Digital mammography. Left breast, MLO projection. Patient age 61.
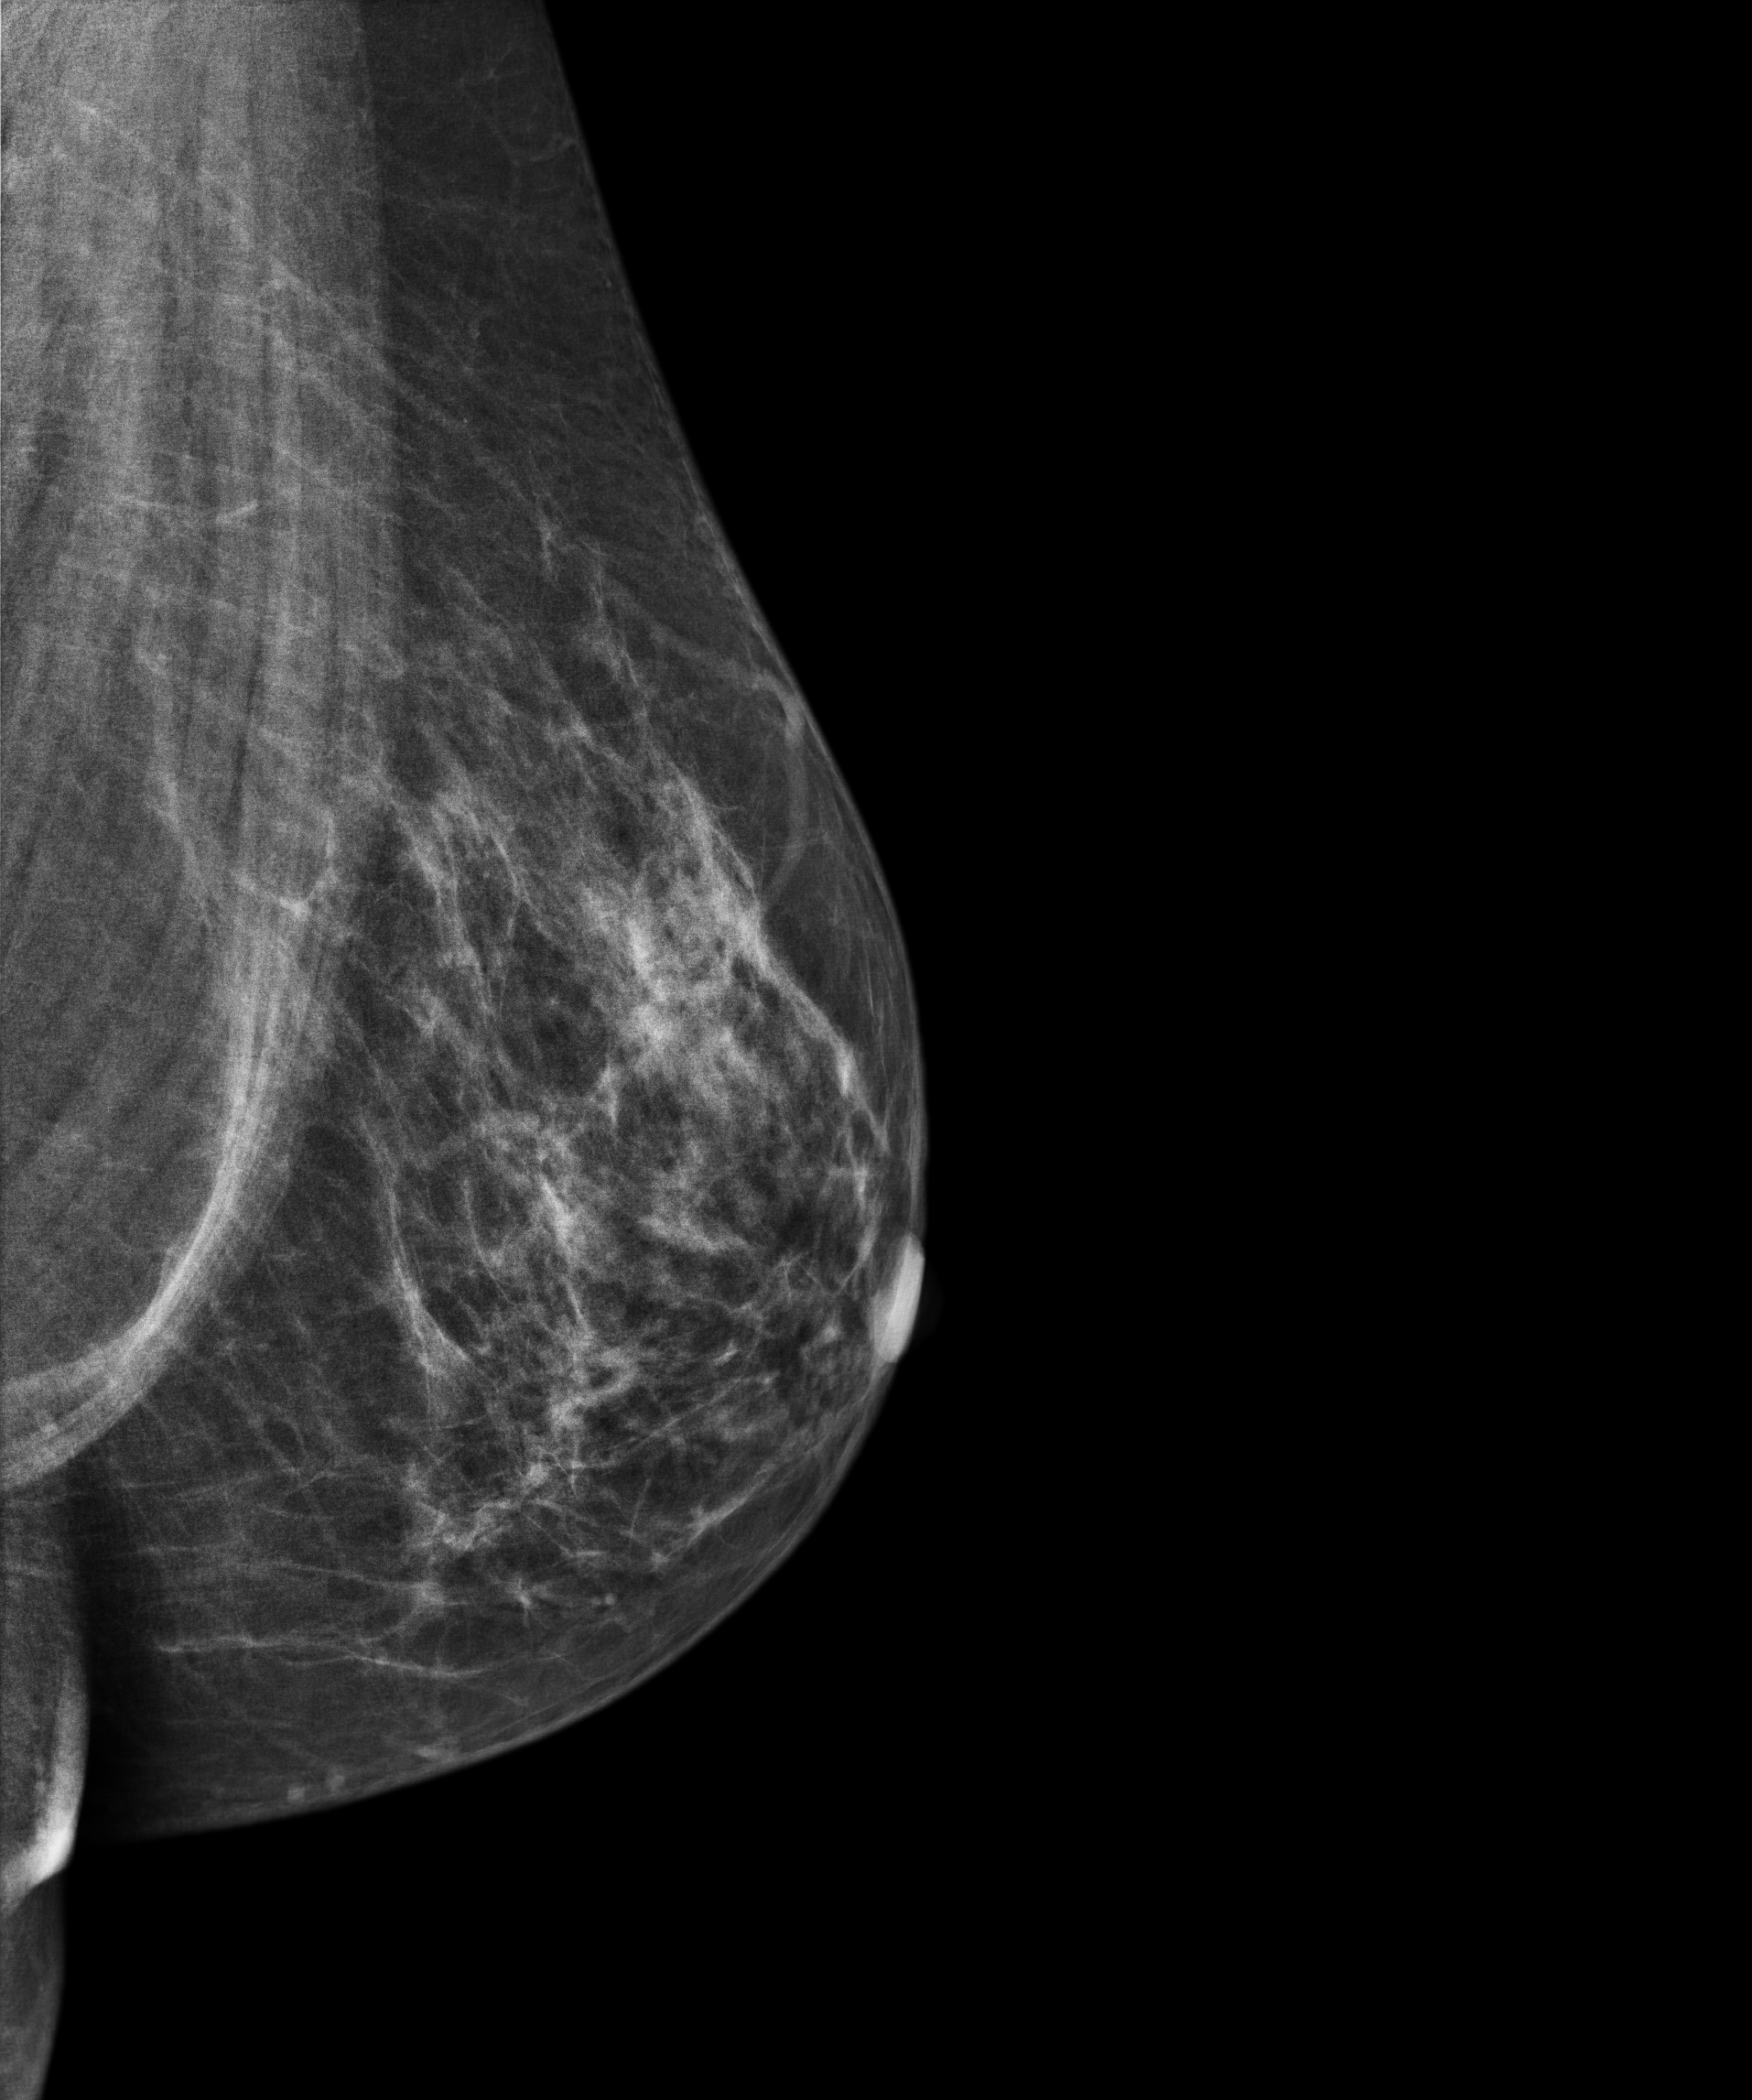
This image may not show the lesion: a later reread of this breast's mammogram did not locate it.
This breast has a mass, histologically confirmed benign.